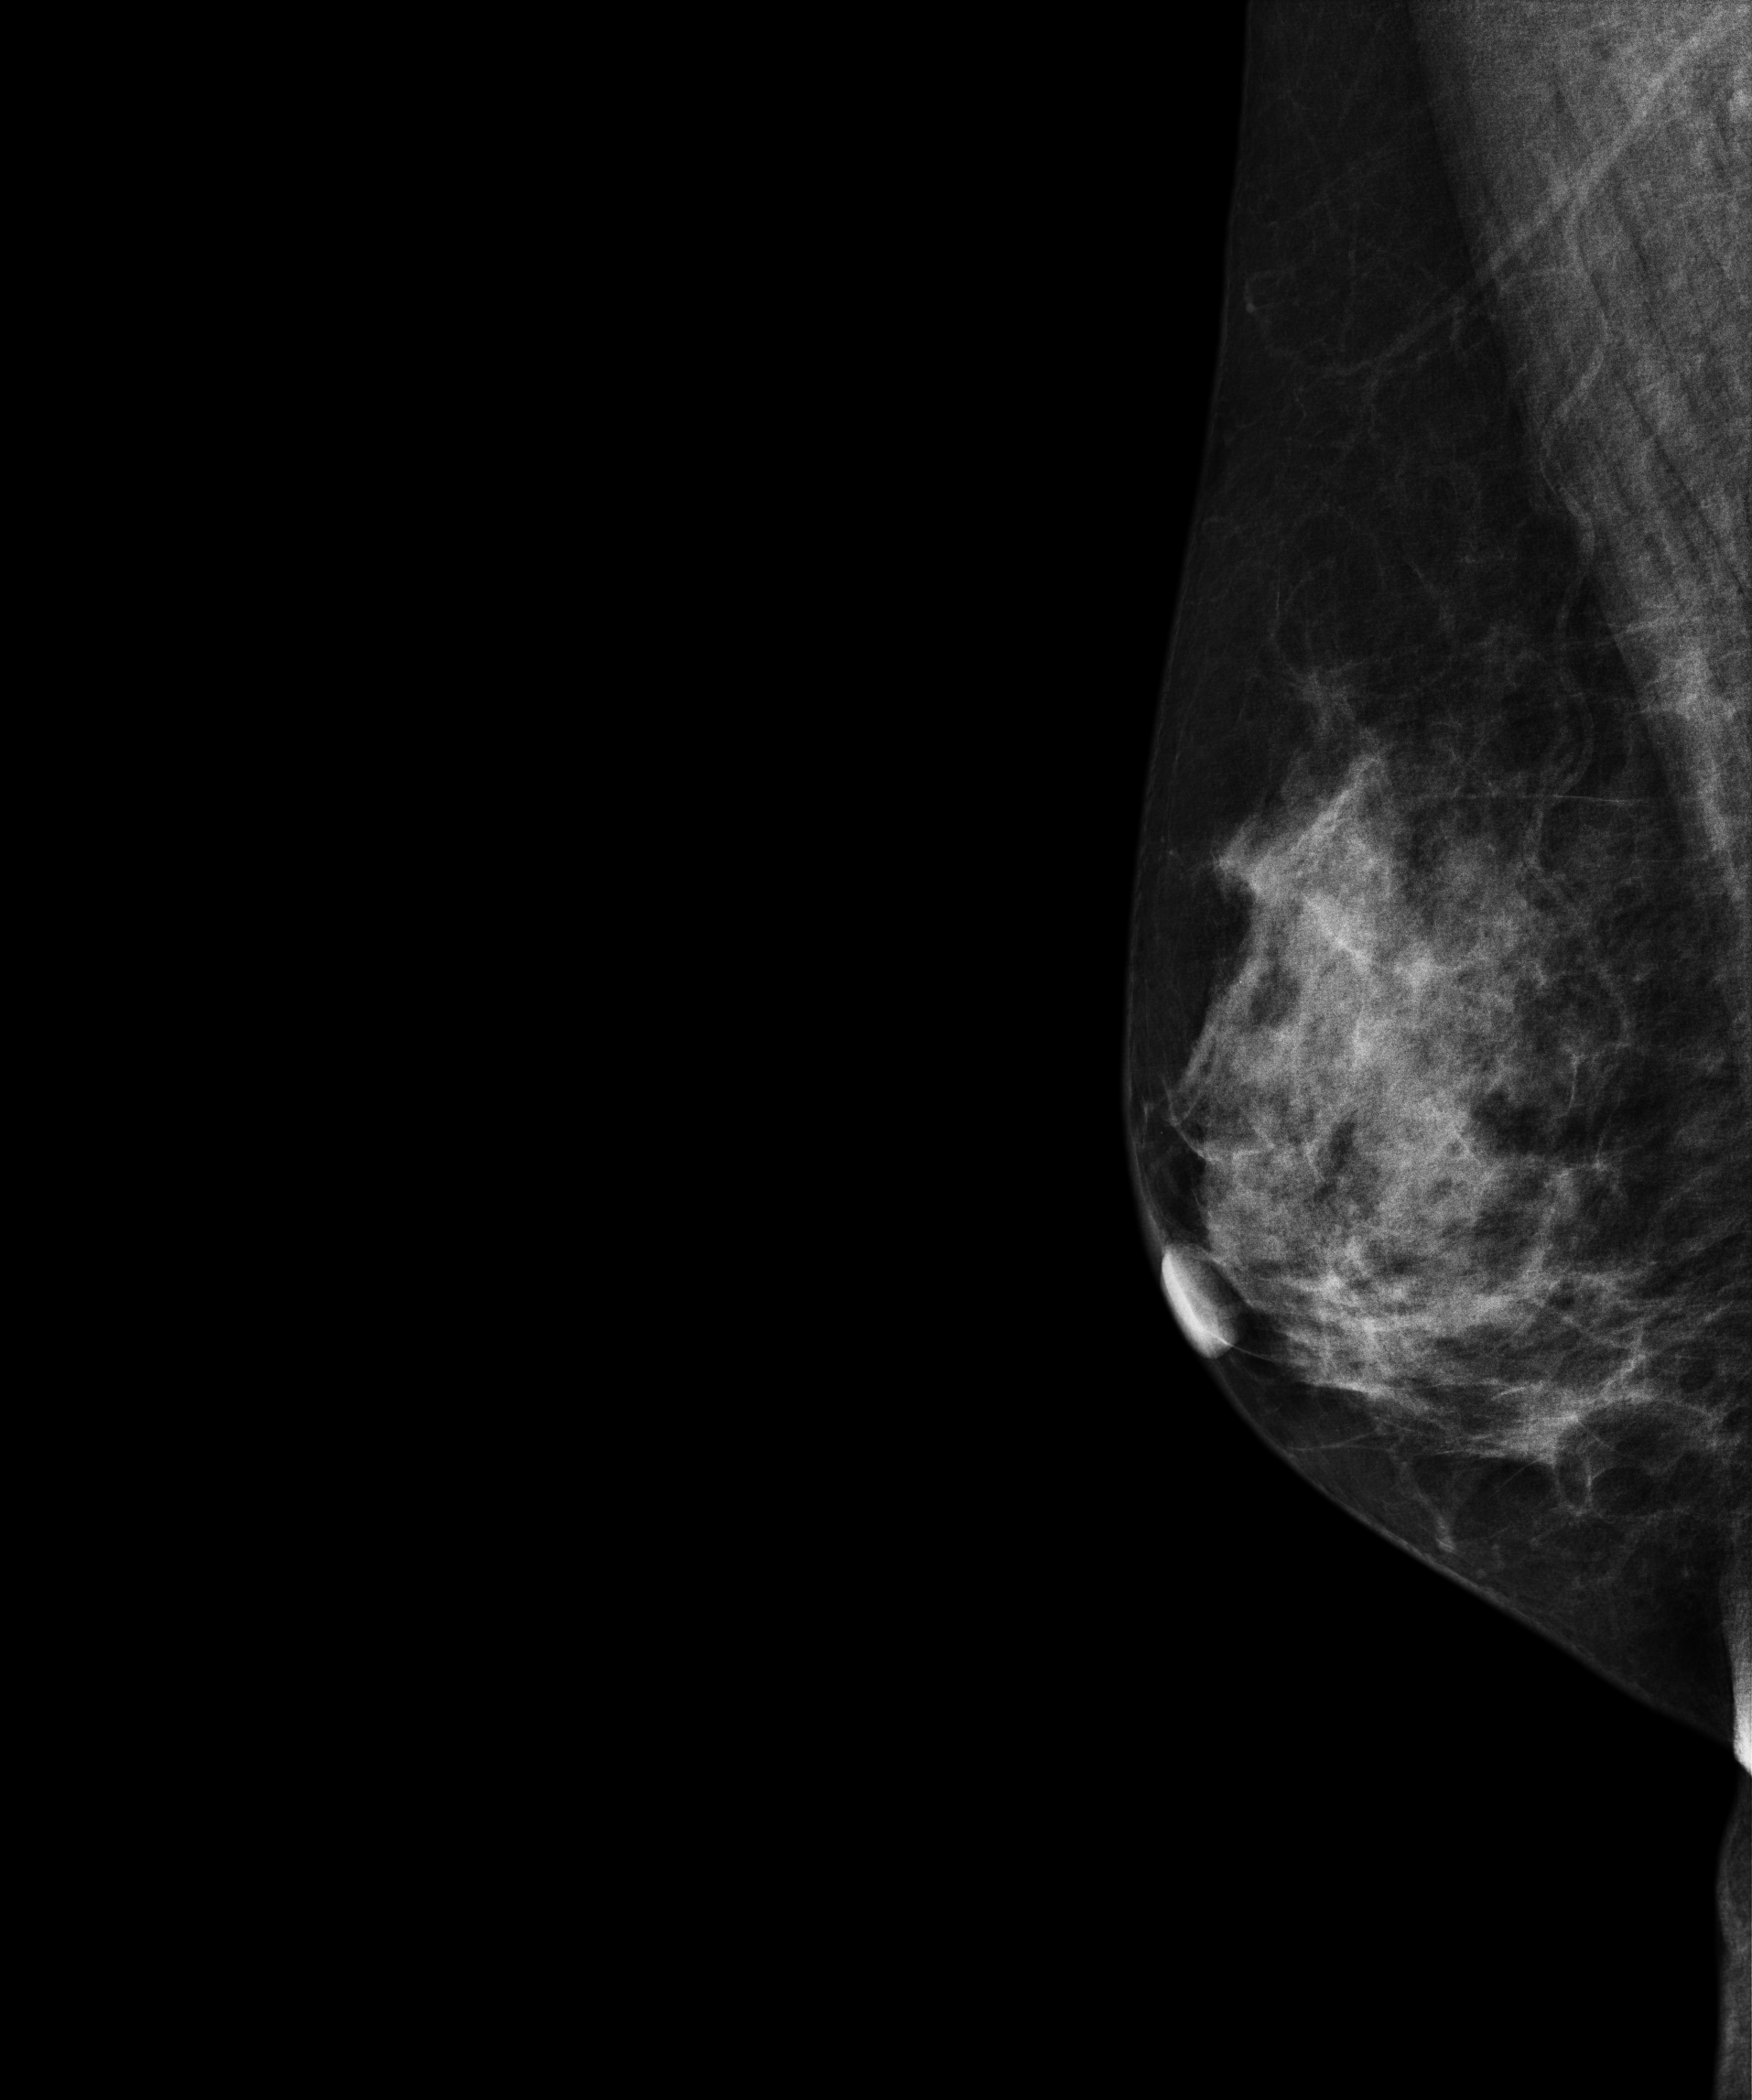
Digital mammography. Right breast, MLO projection. Patient age 60.
Contralateral breast — no documented abnormality on this side.